CC mammogram of the right breast. Patient age 55.
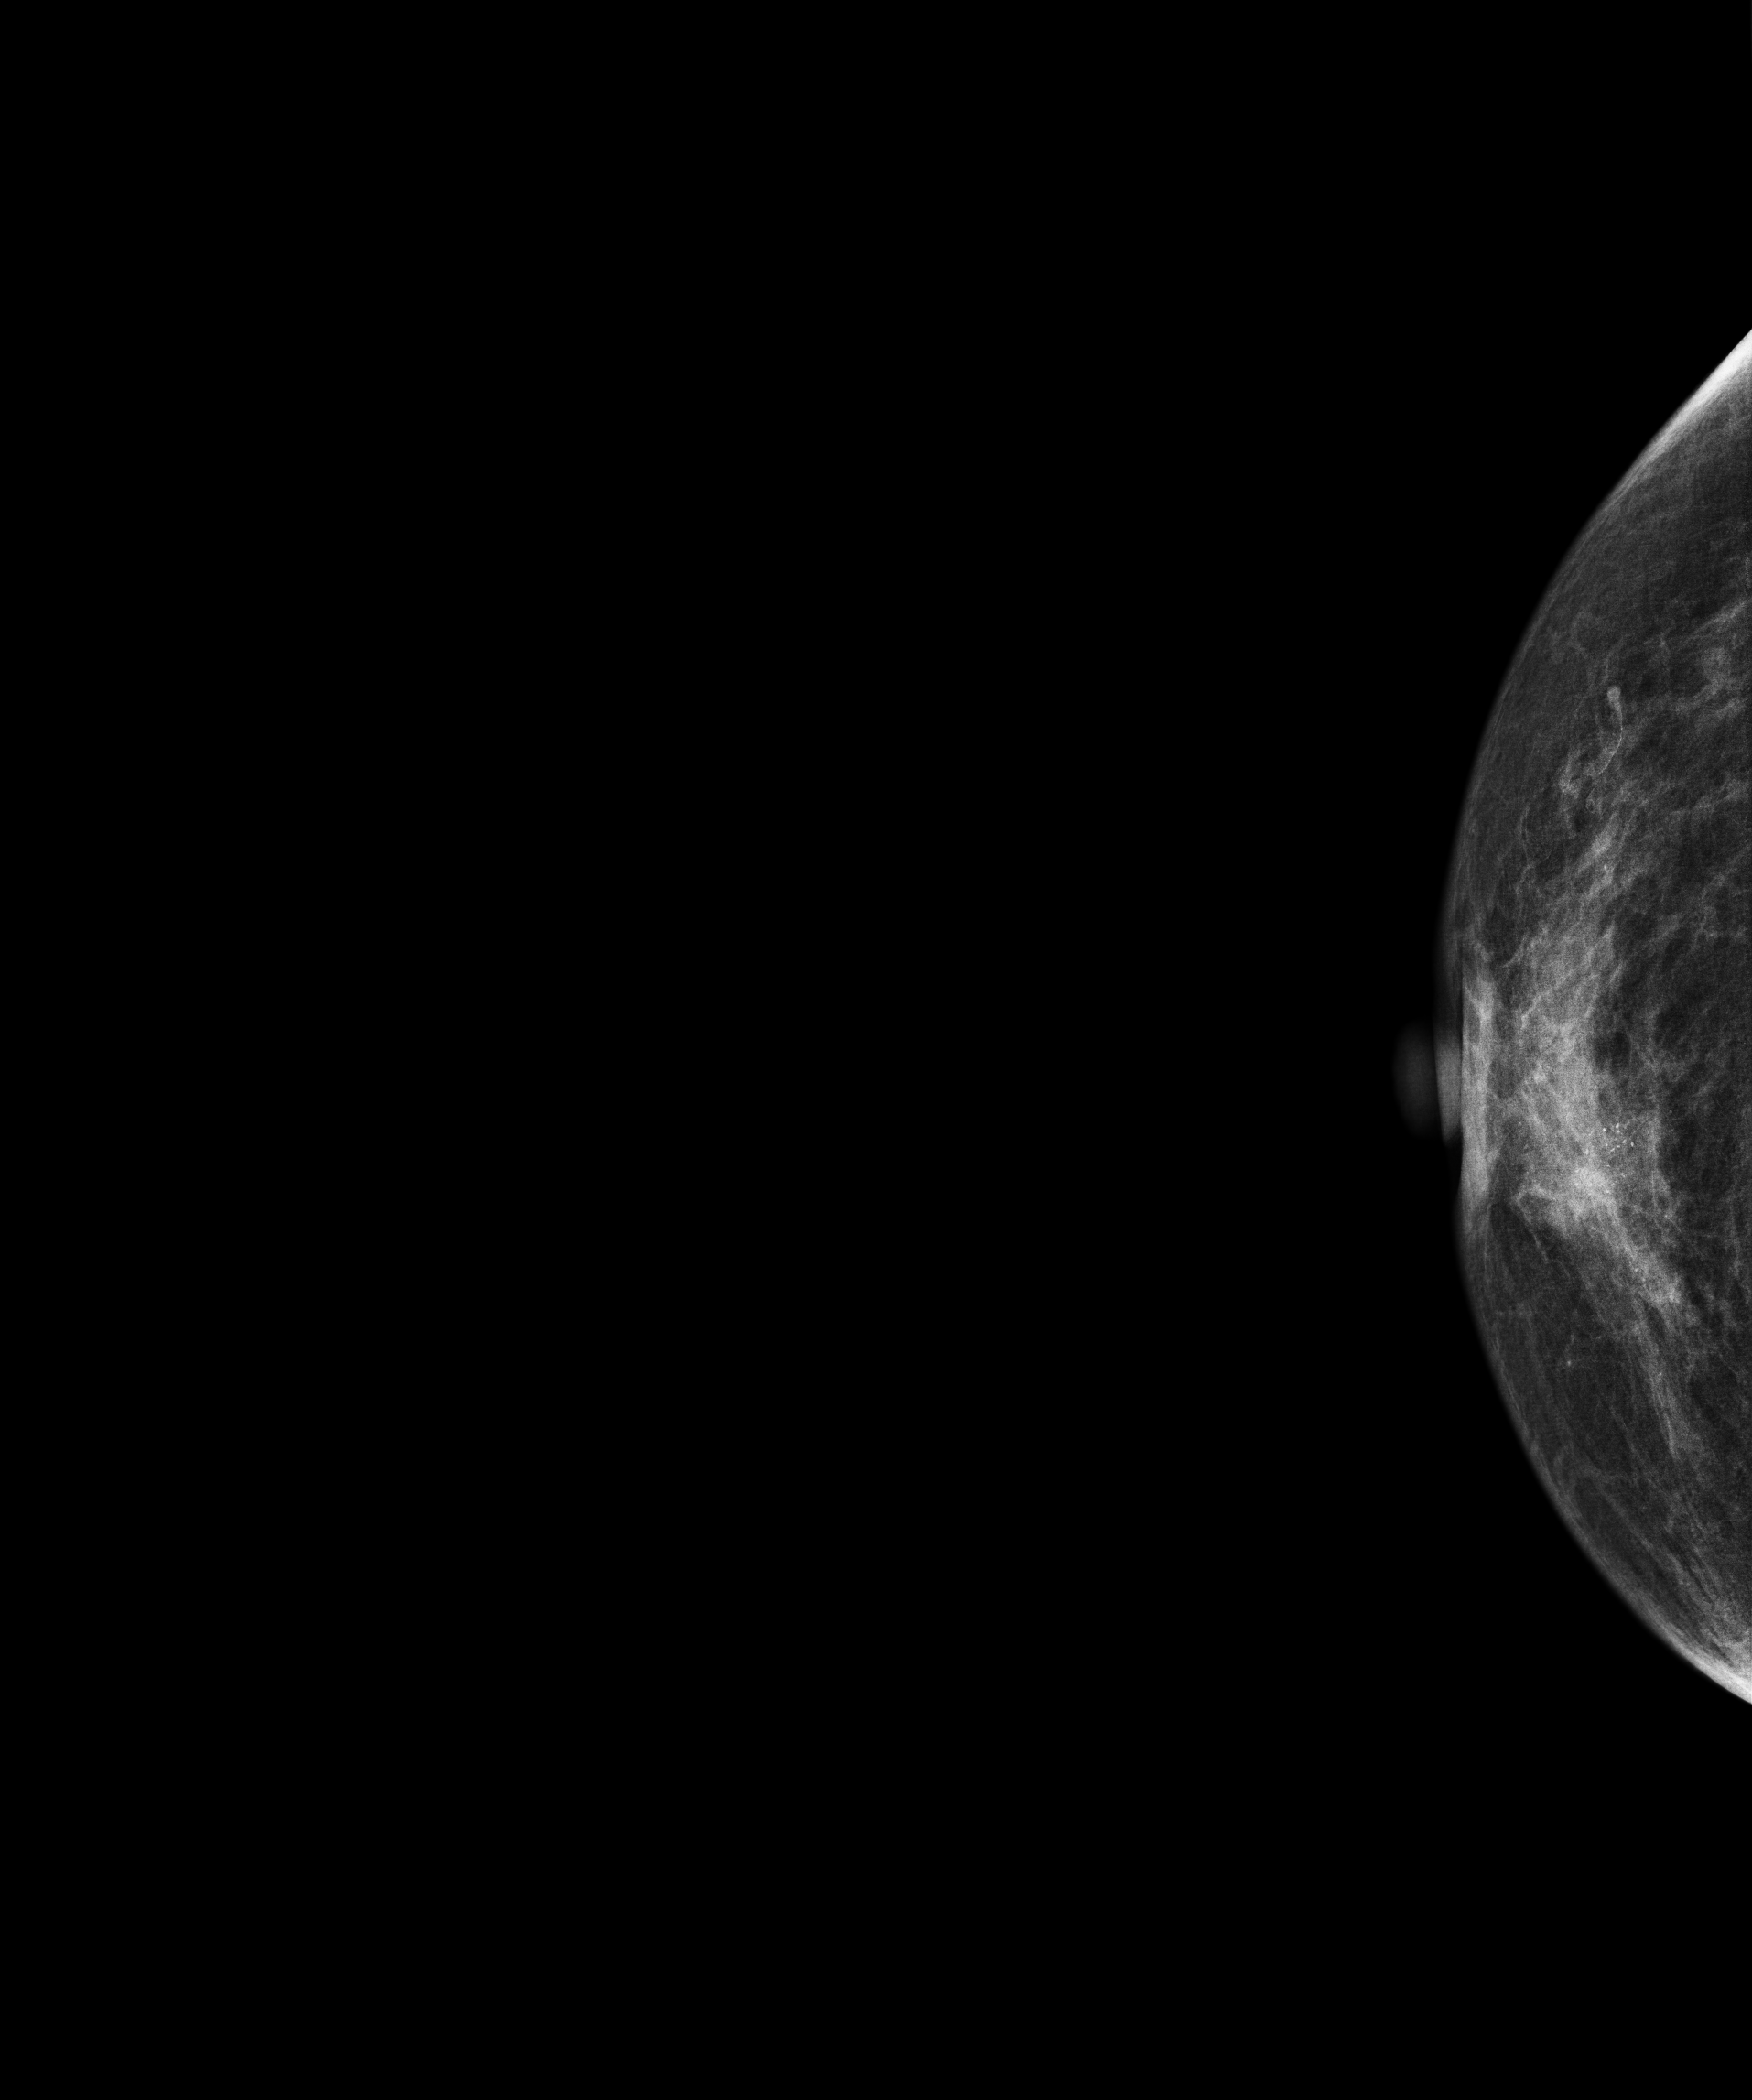
This breast has calcifications, biopsy-proven malignant. Molecular subtype: luminal B.